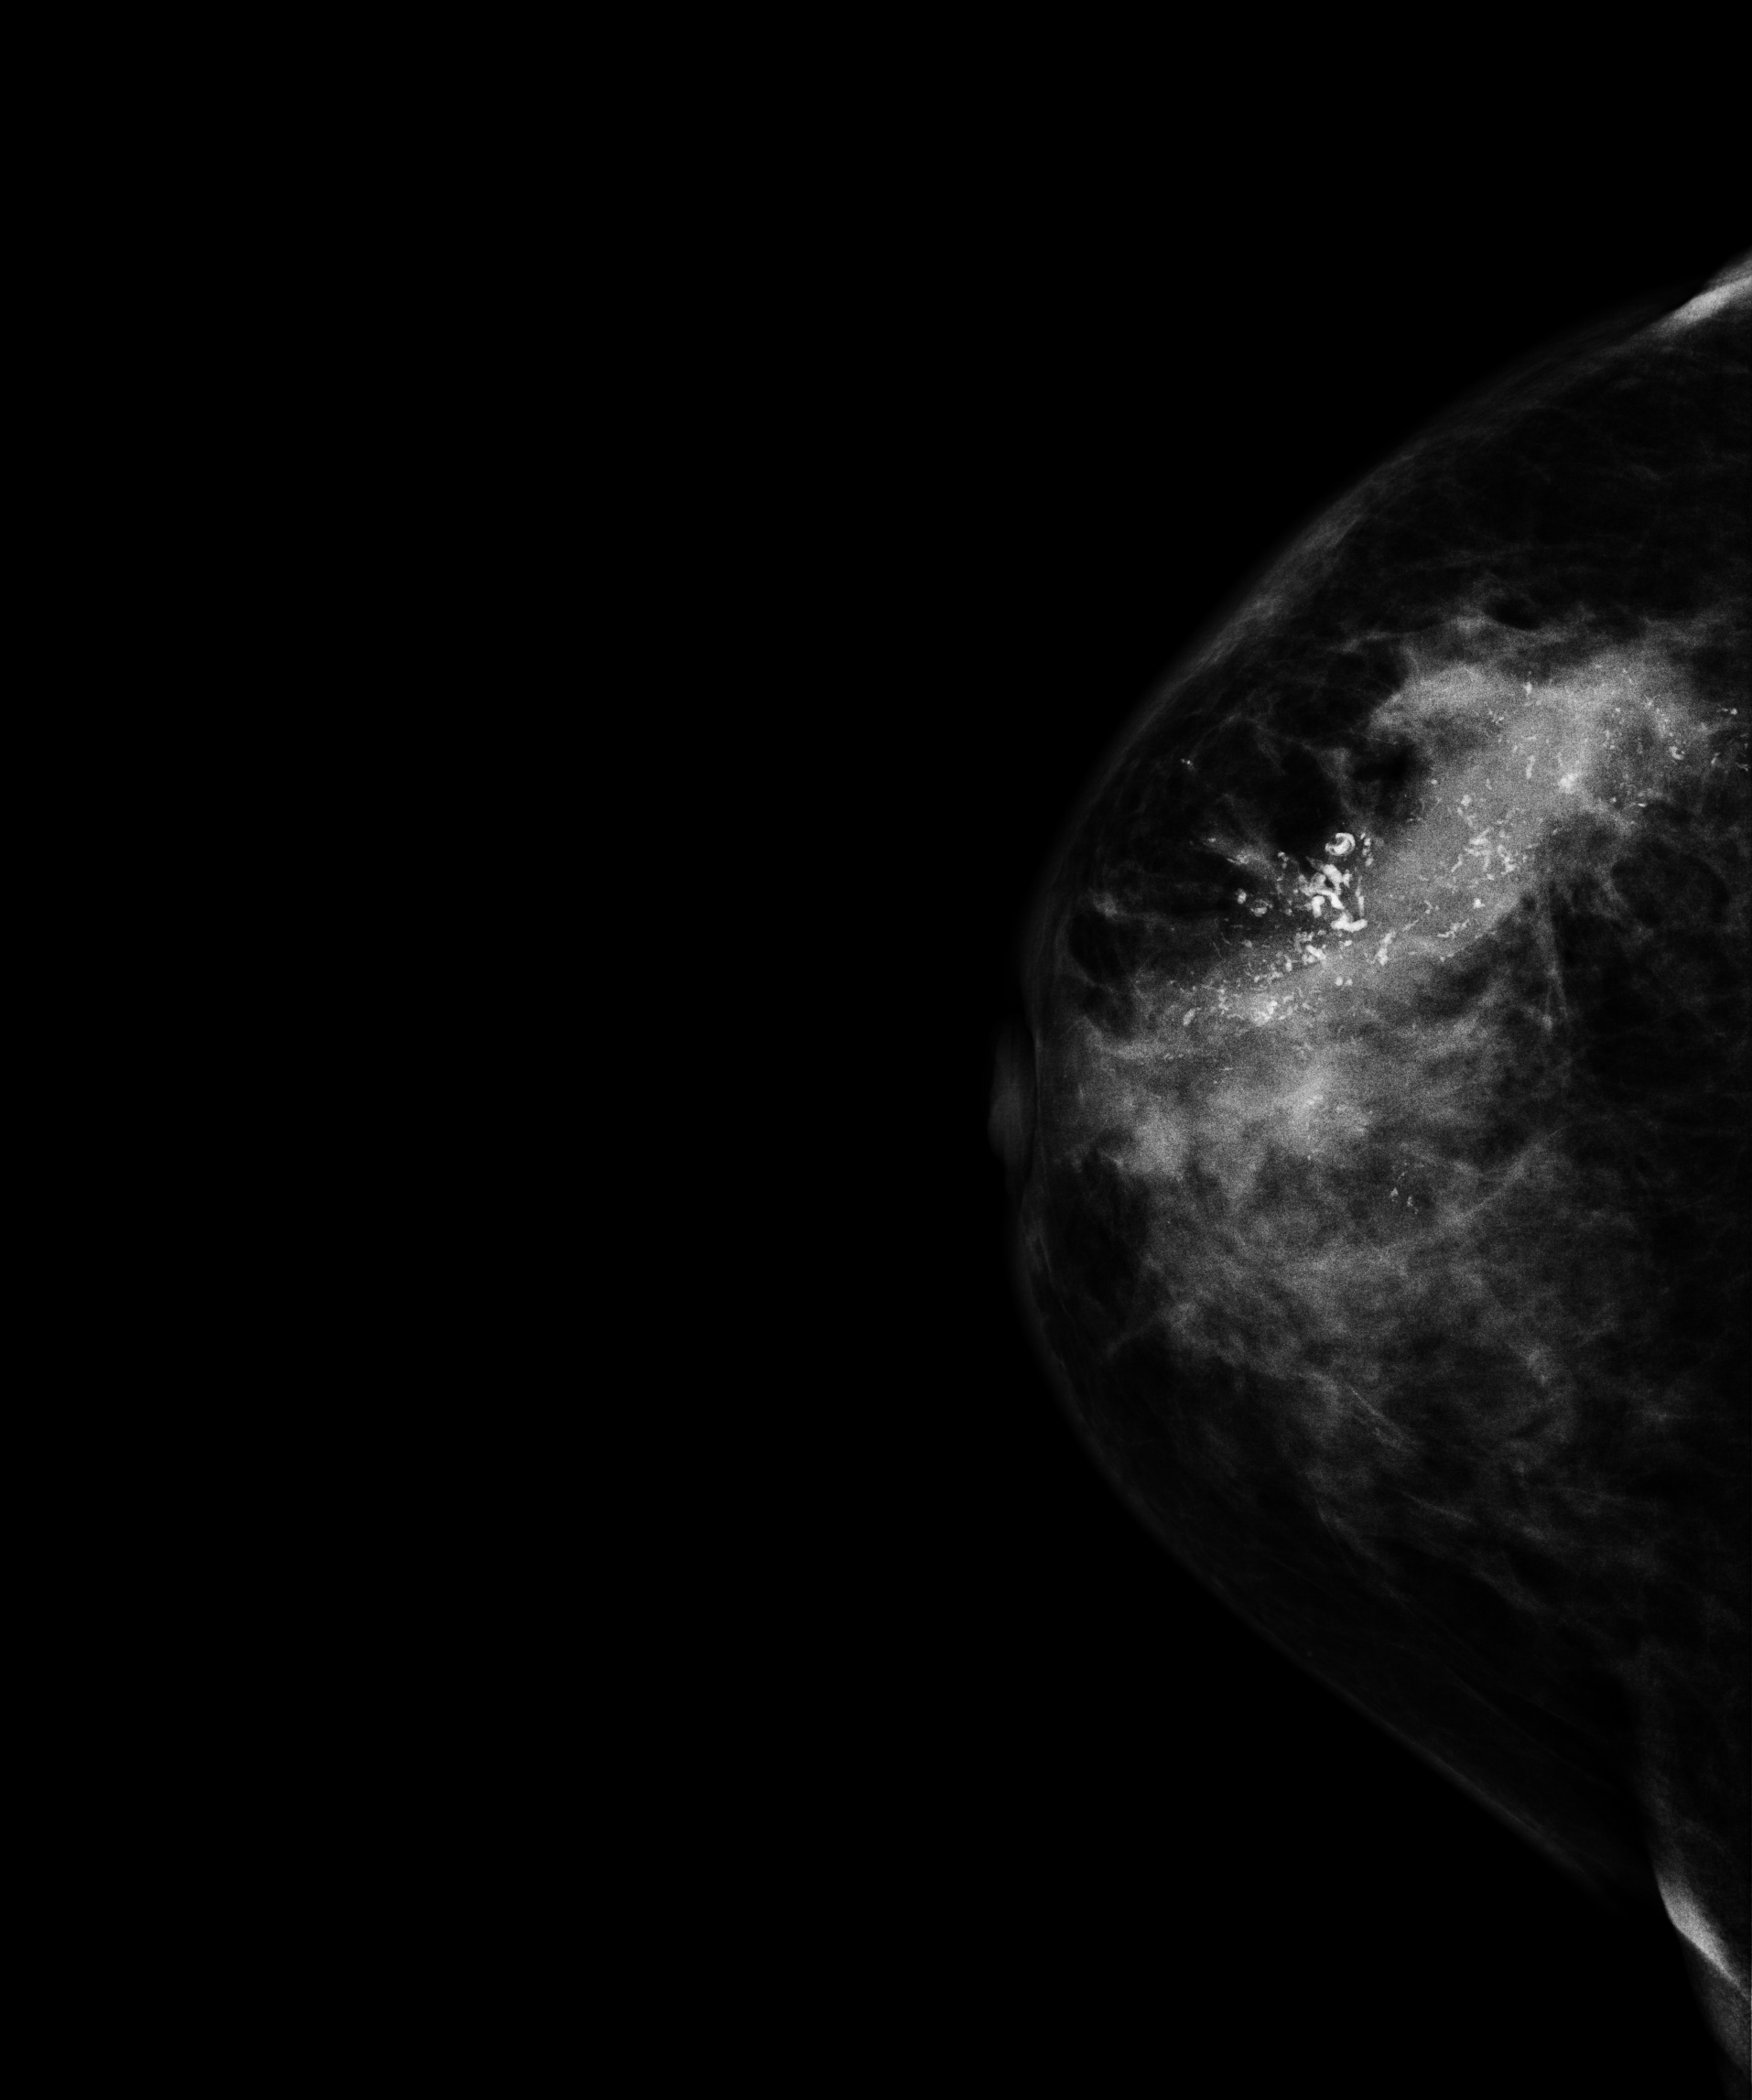
Cranio-caudal mammogram of the right breast. Patient age 60.
This breast has calcifications, biopsy-confirmed malignant. Molecular subtype: HER2-enriched.